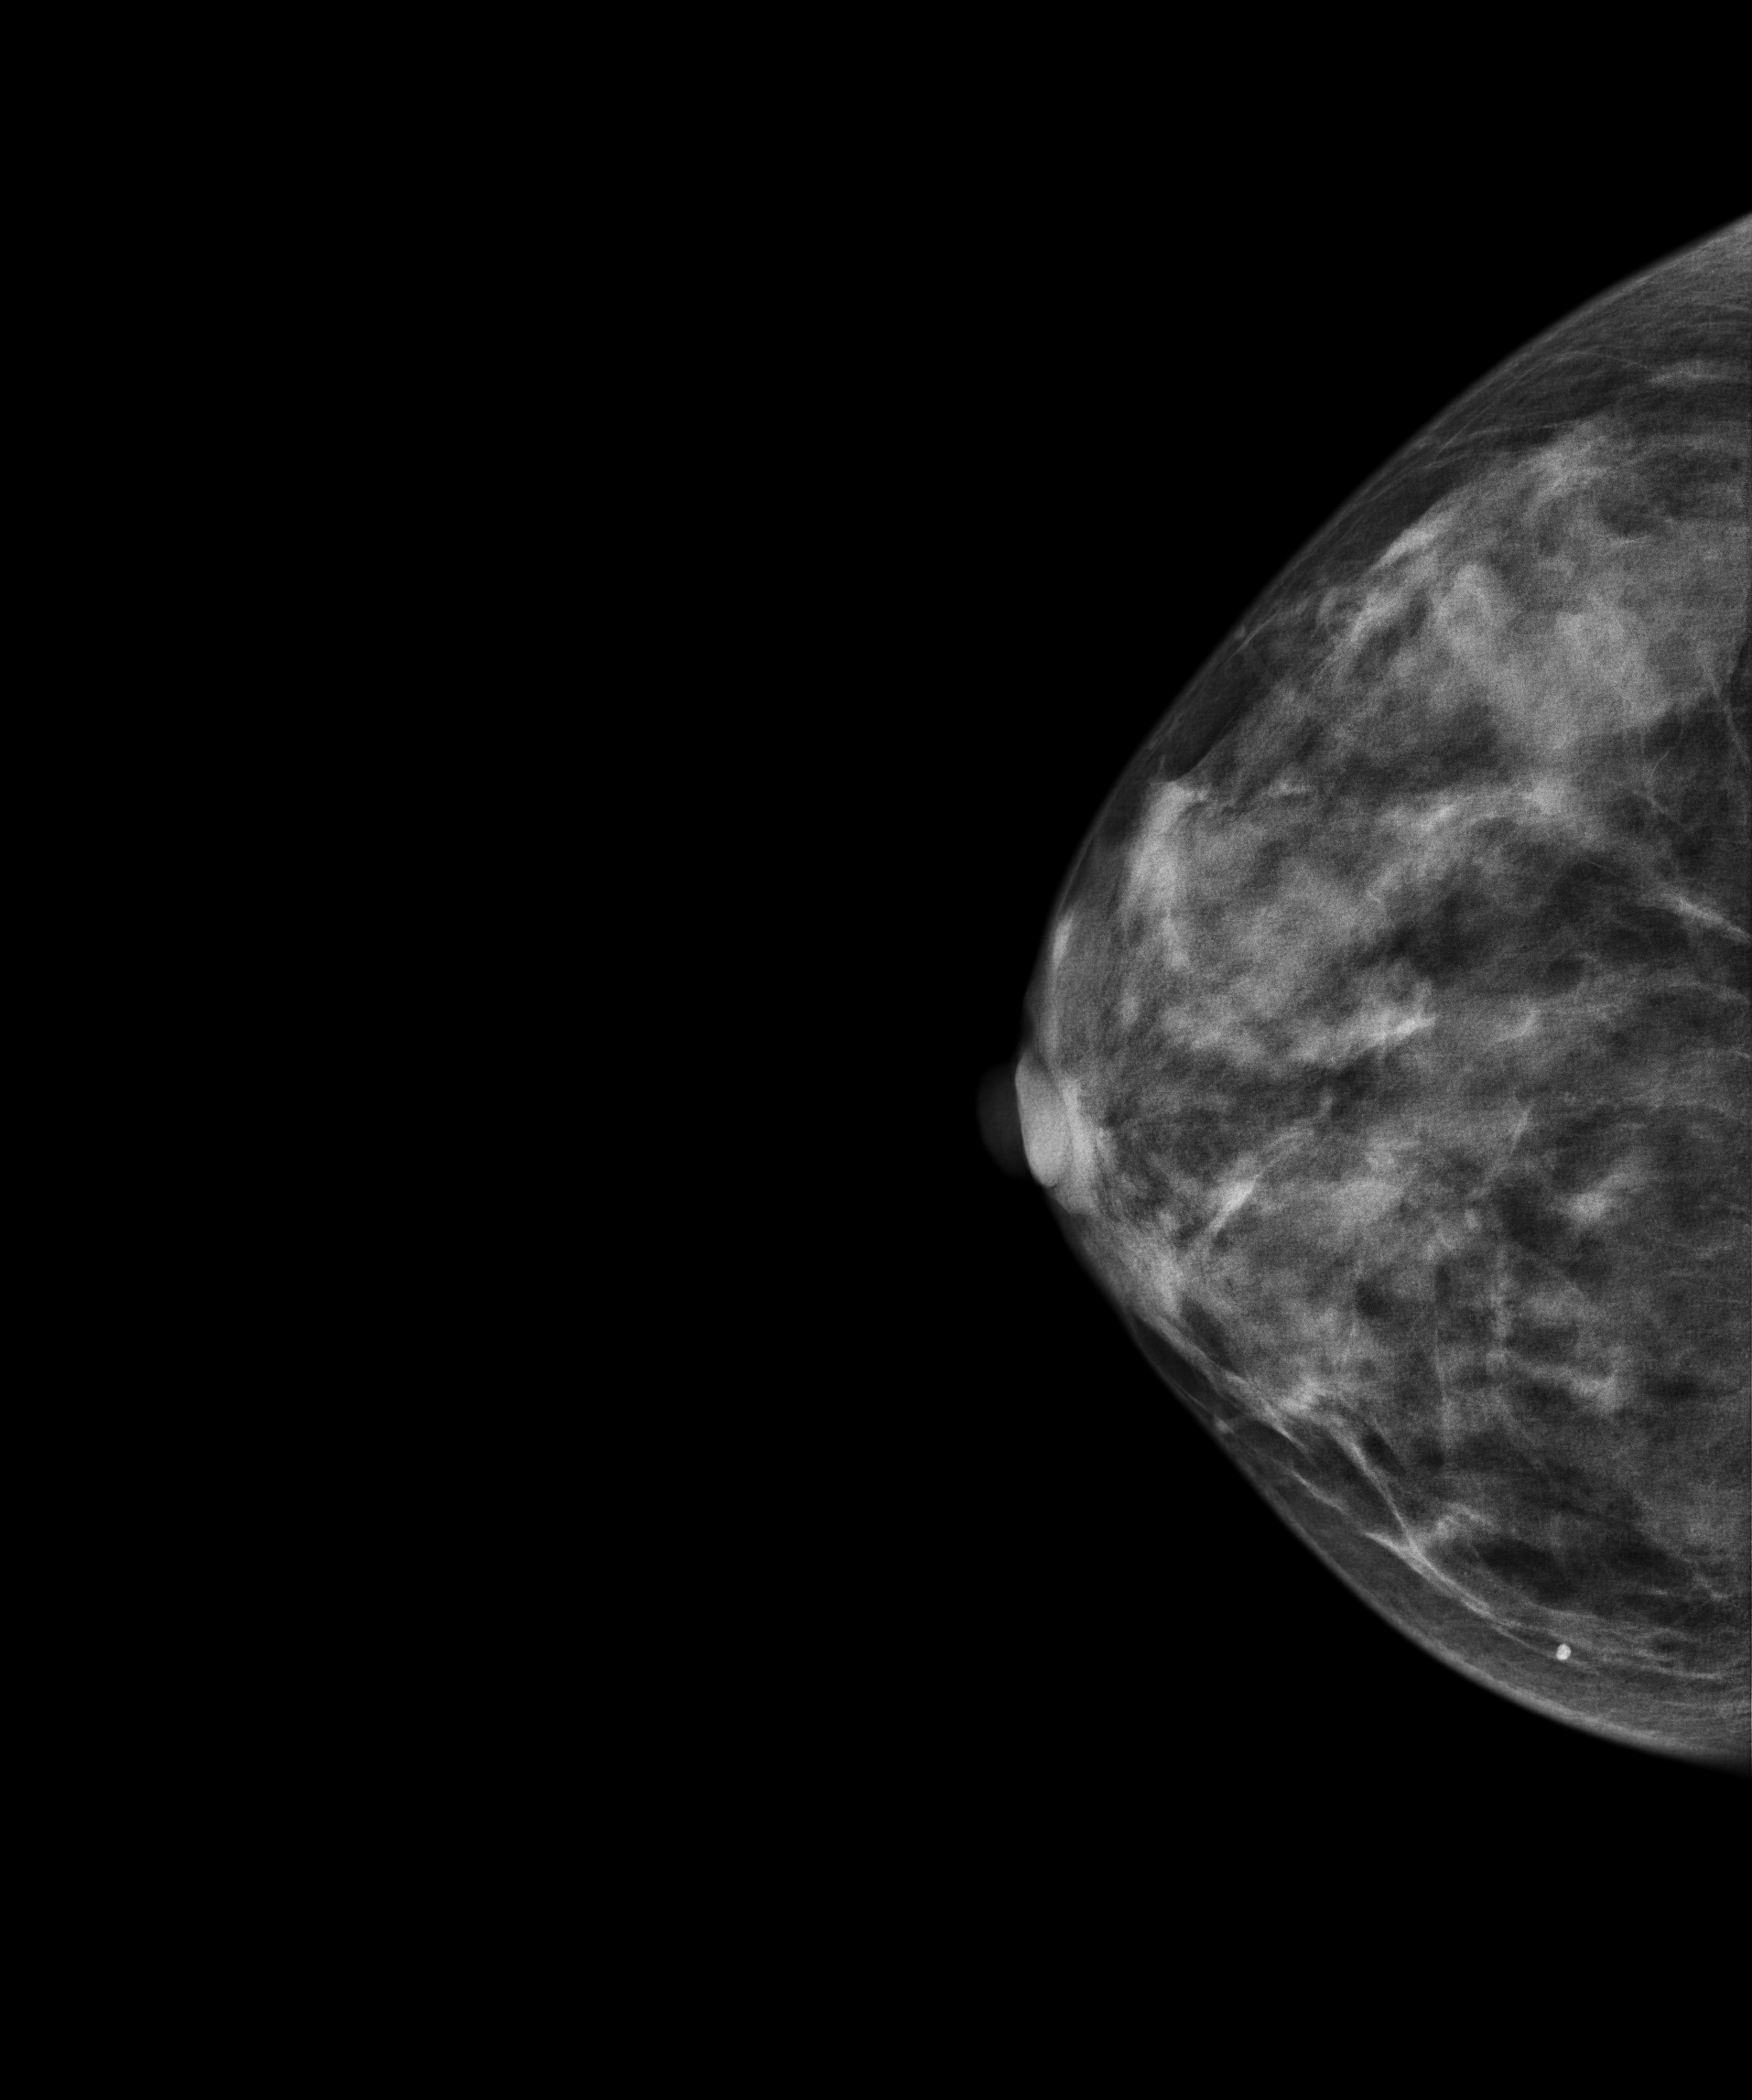
Digital mammography. Right breast, CC projection. 36-year-old patient.
Contralateral breast — no documented abnormality on this side.